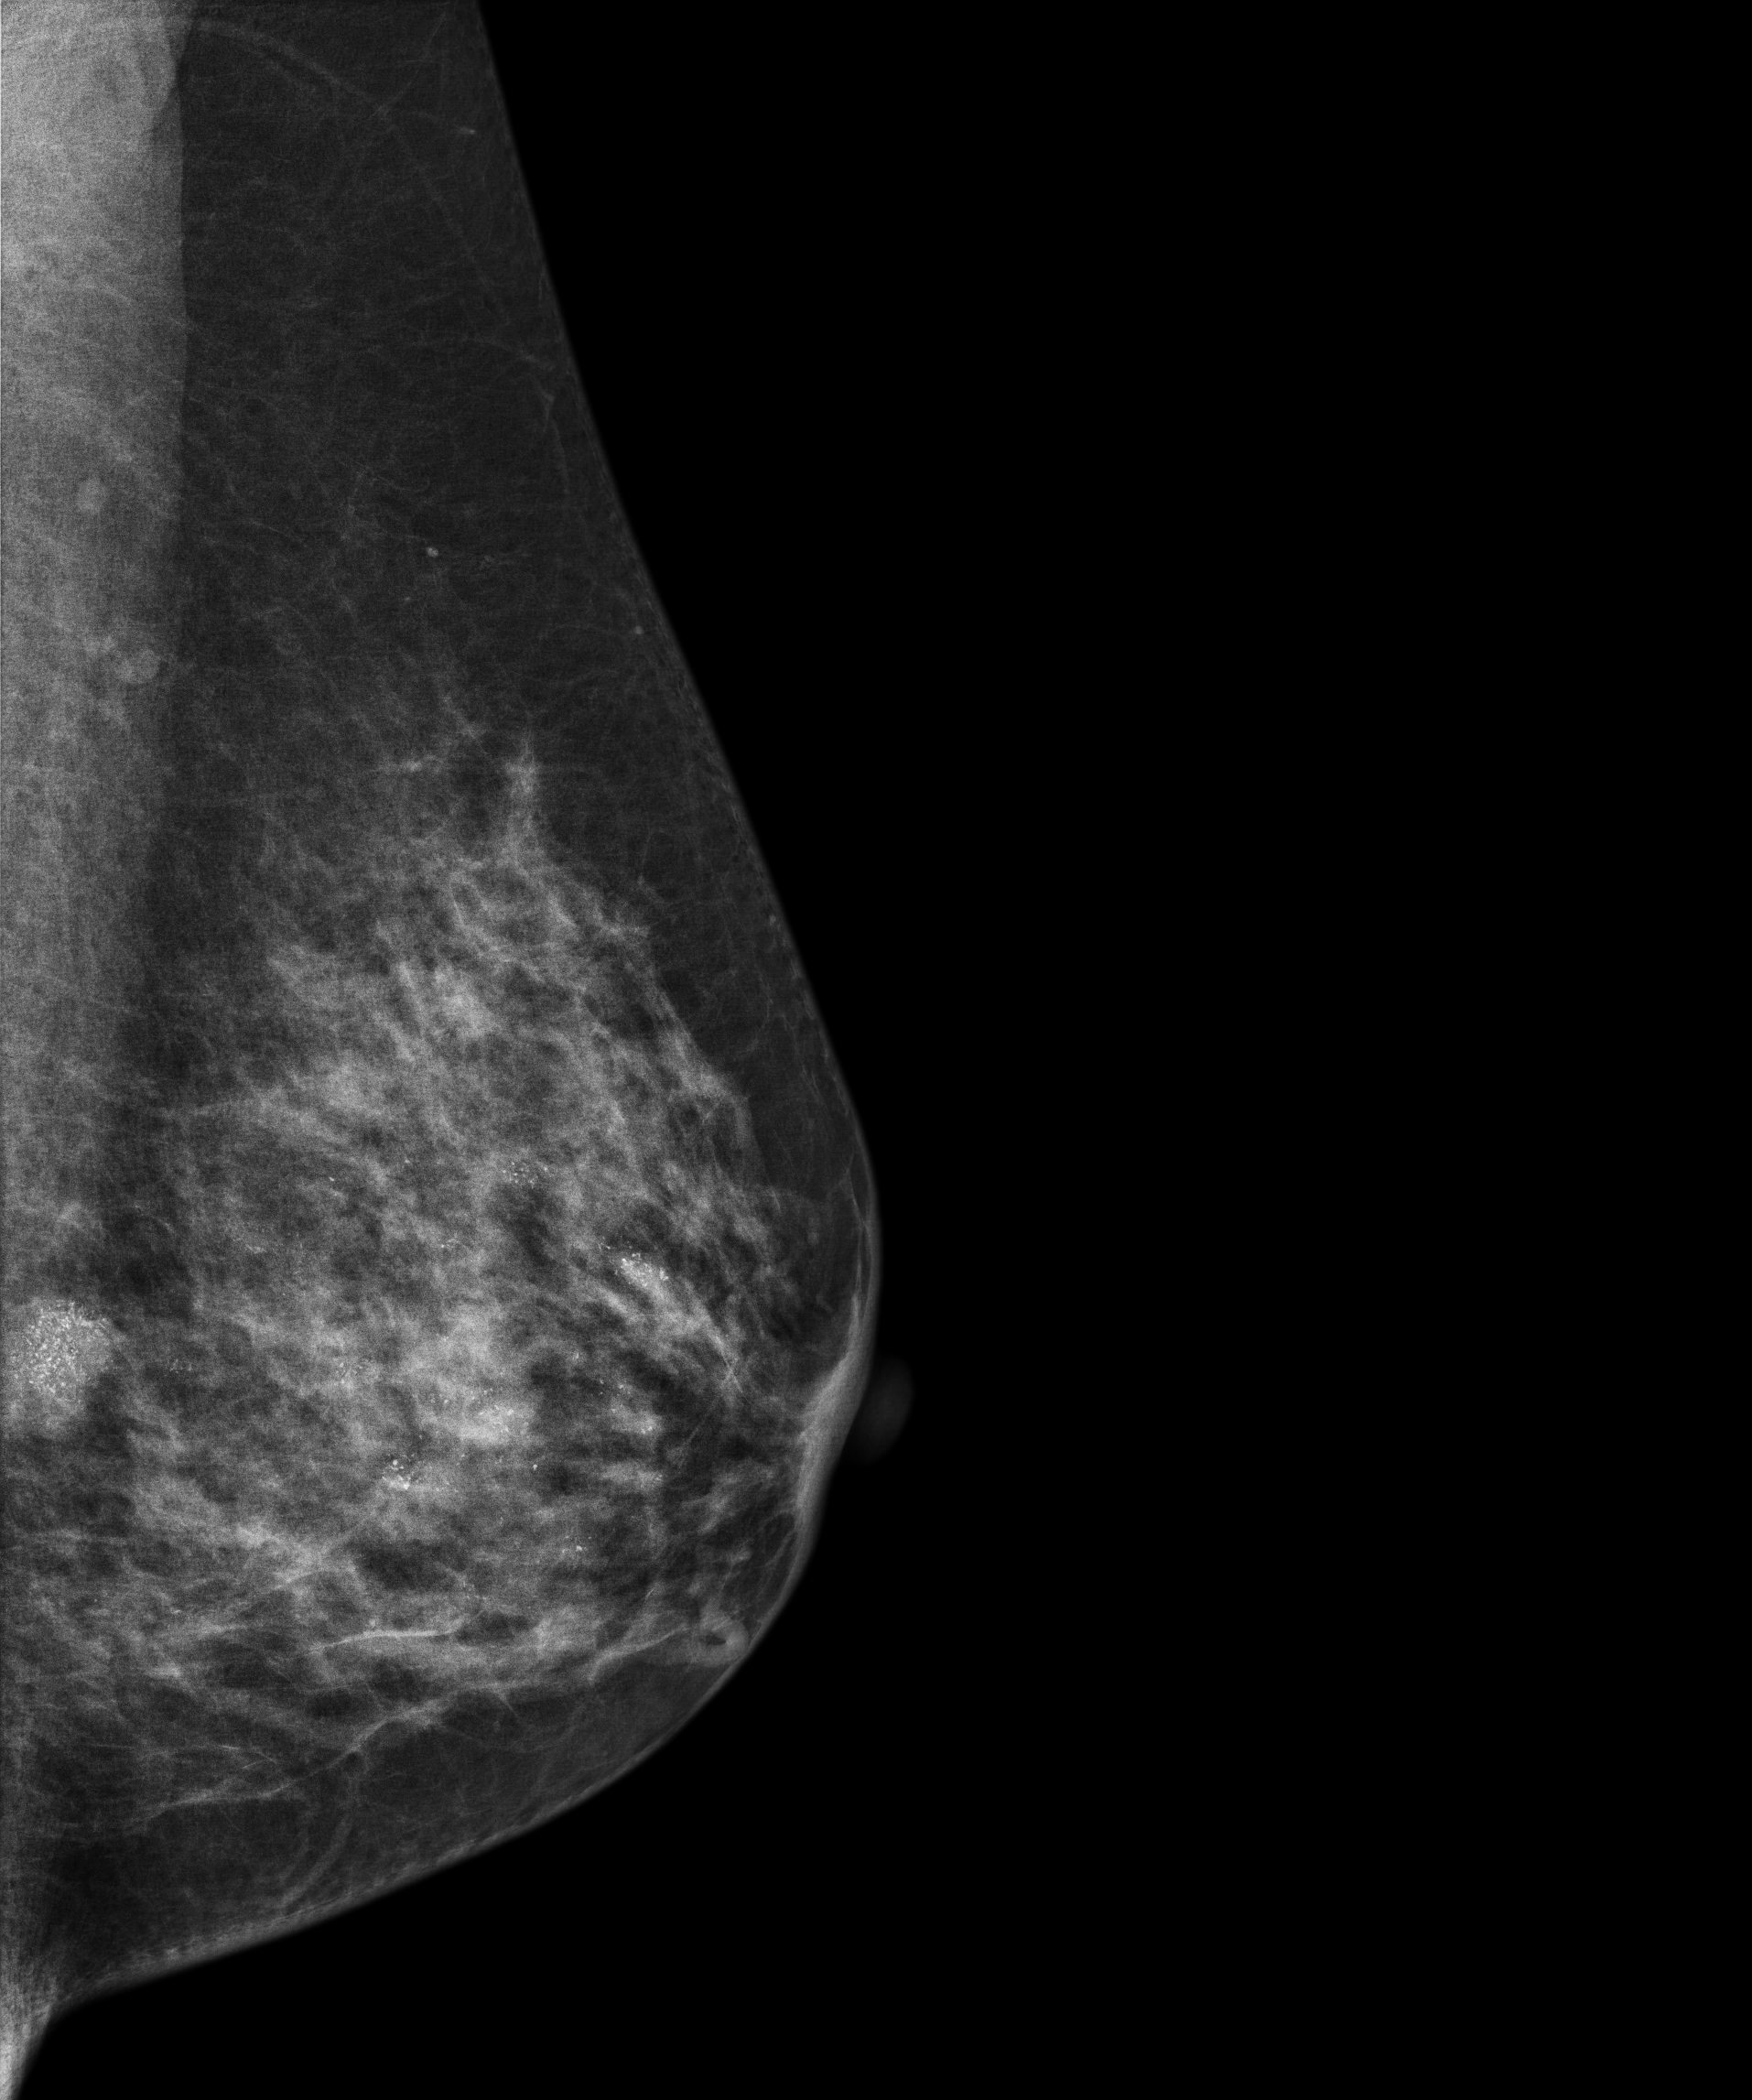
Left-breast mammogram, MLO. Patient age 58.
This breast has a mass and calcifications, biopsy-confirmed malignant.